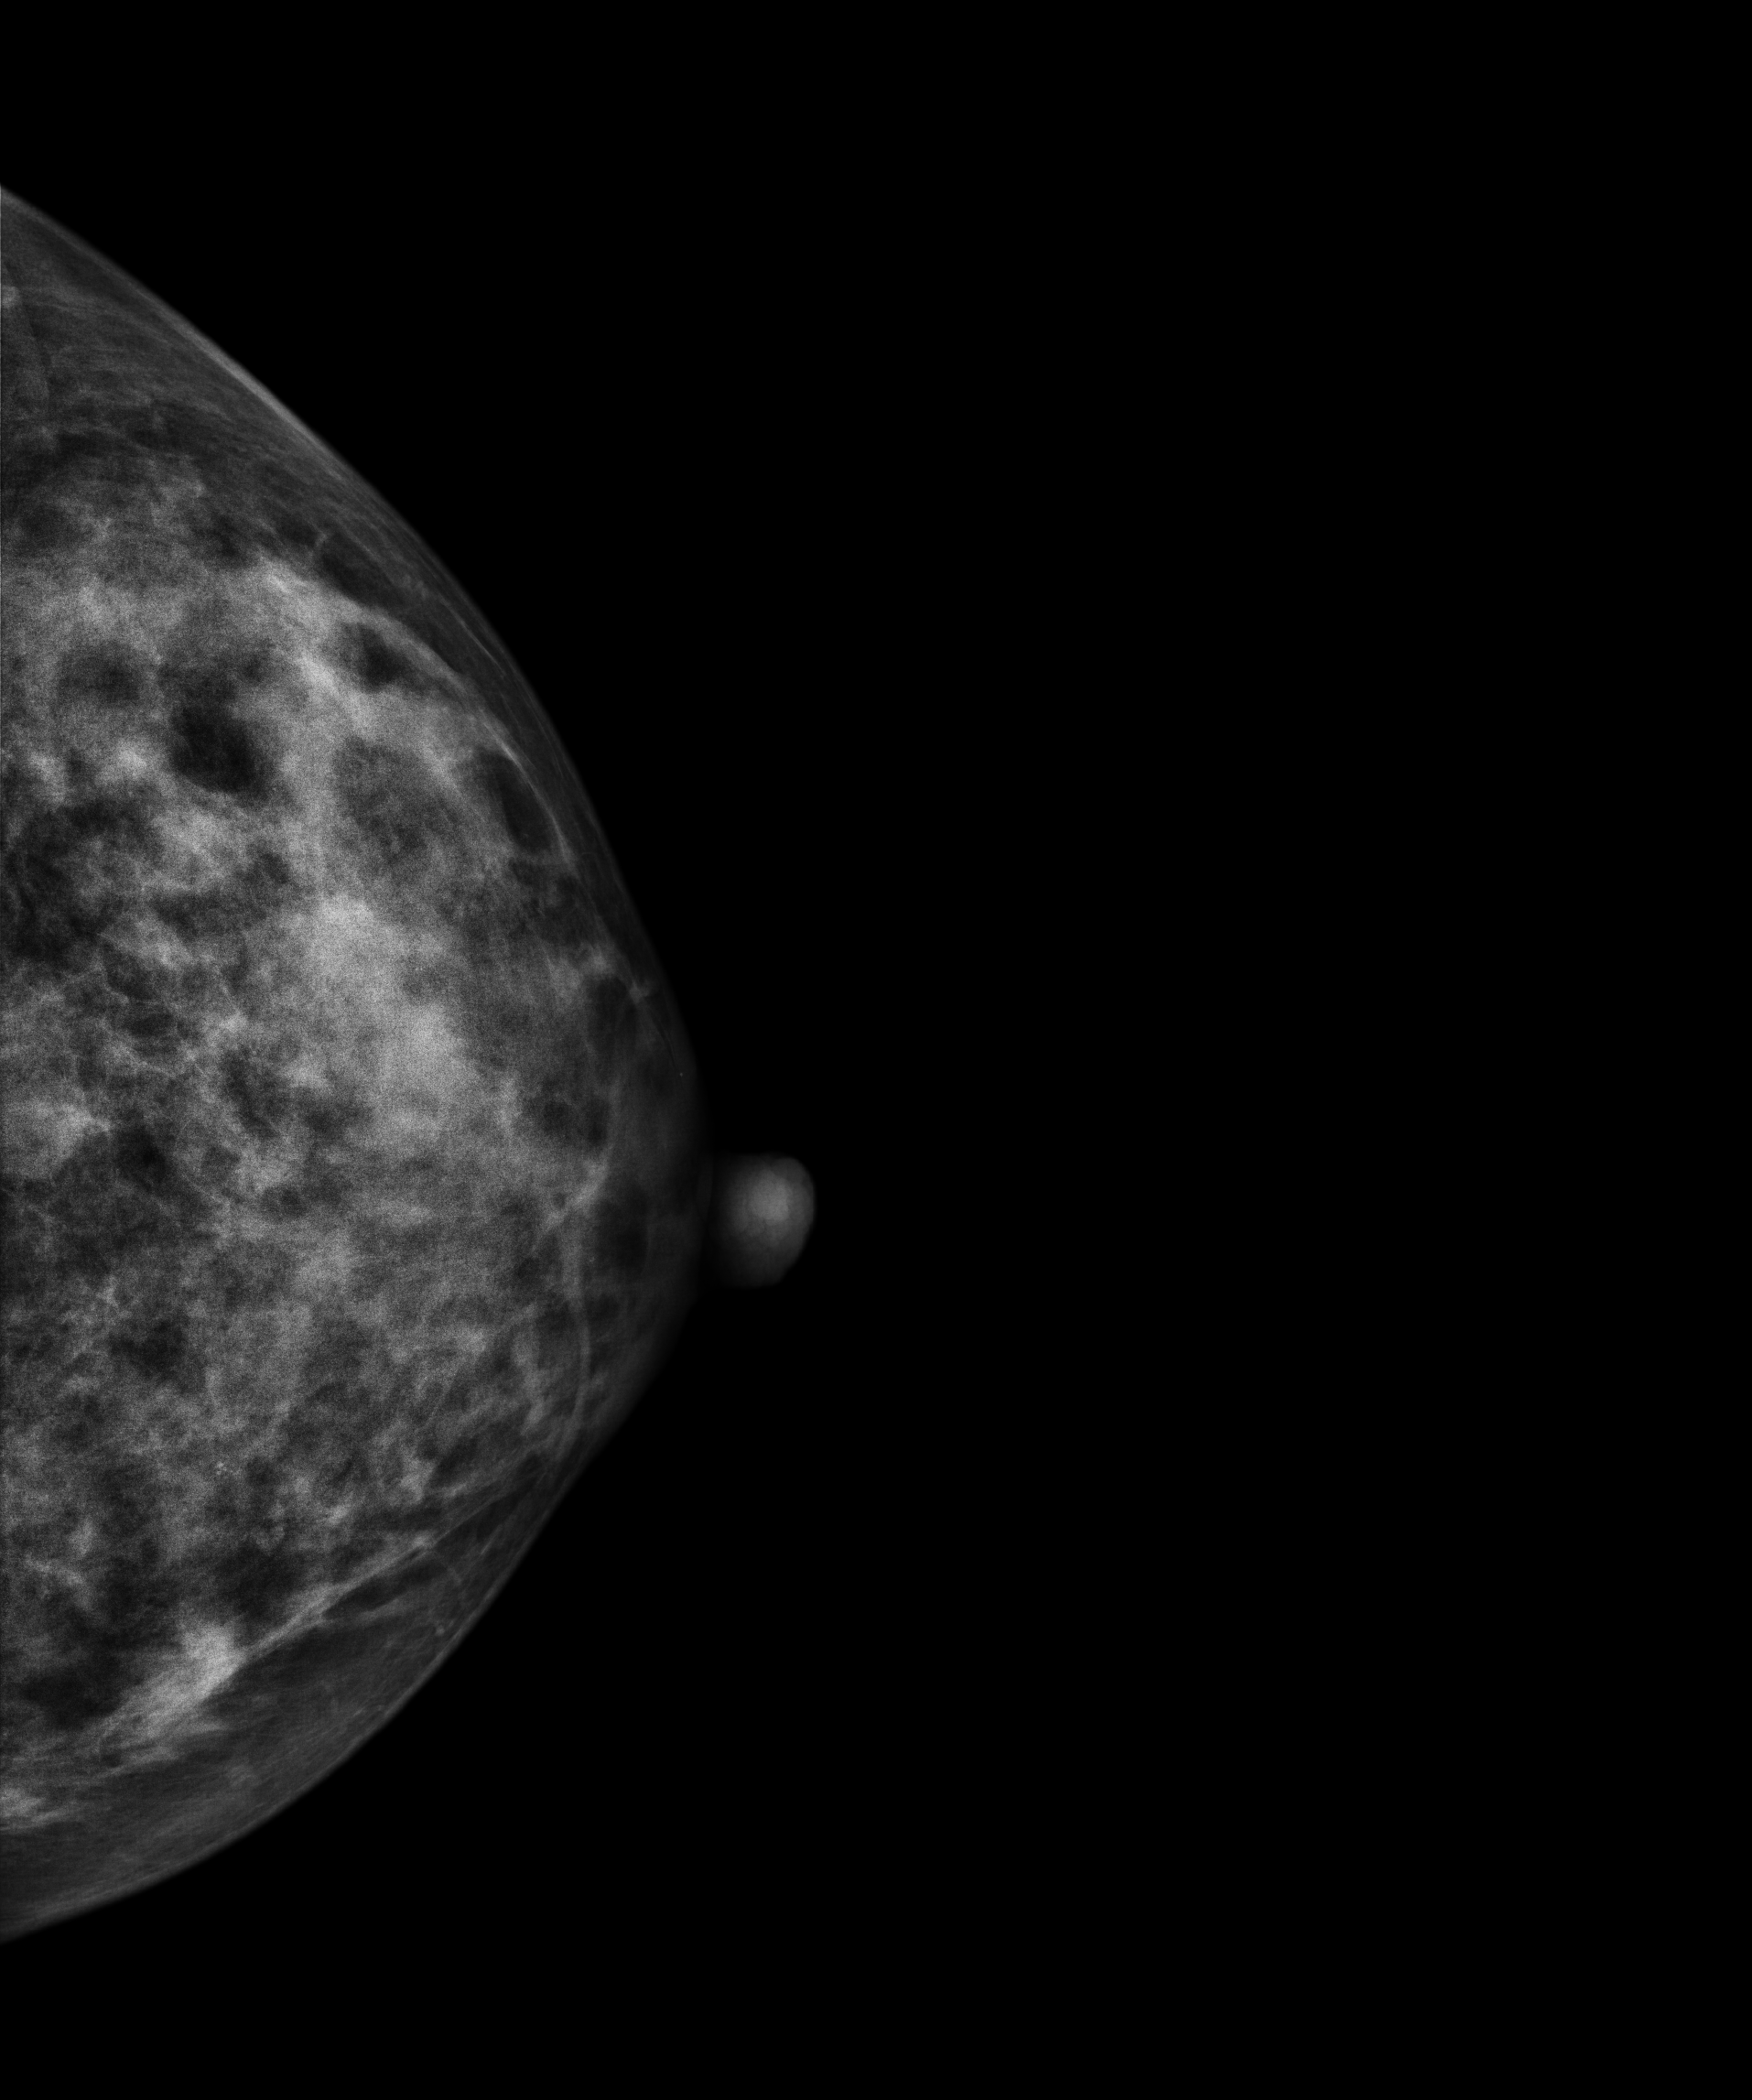
Left-breast mammogram, CC. 48 y/o patient.
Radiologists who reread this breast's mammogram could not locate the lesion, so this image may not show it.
This breast has a mass, biopsy-proven malignant. Molecular subtype: luminal B.